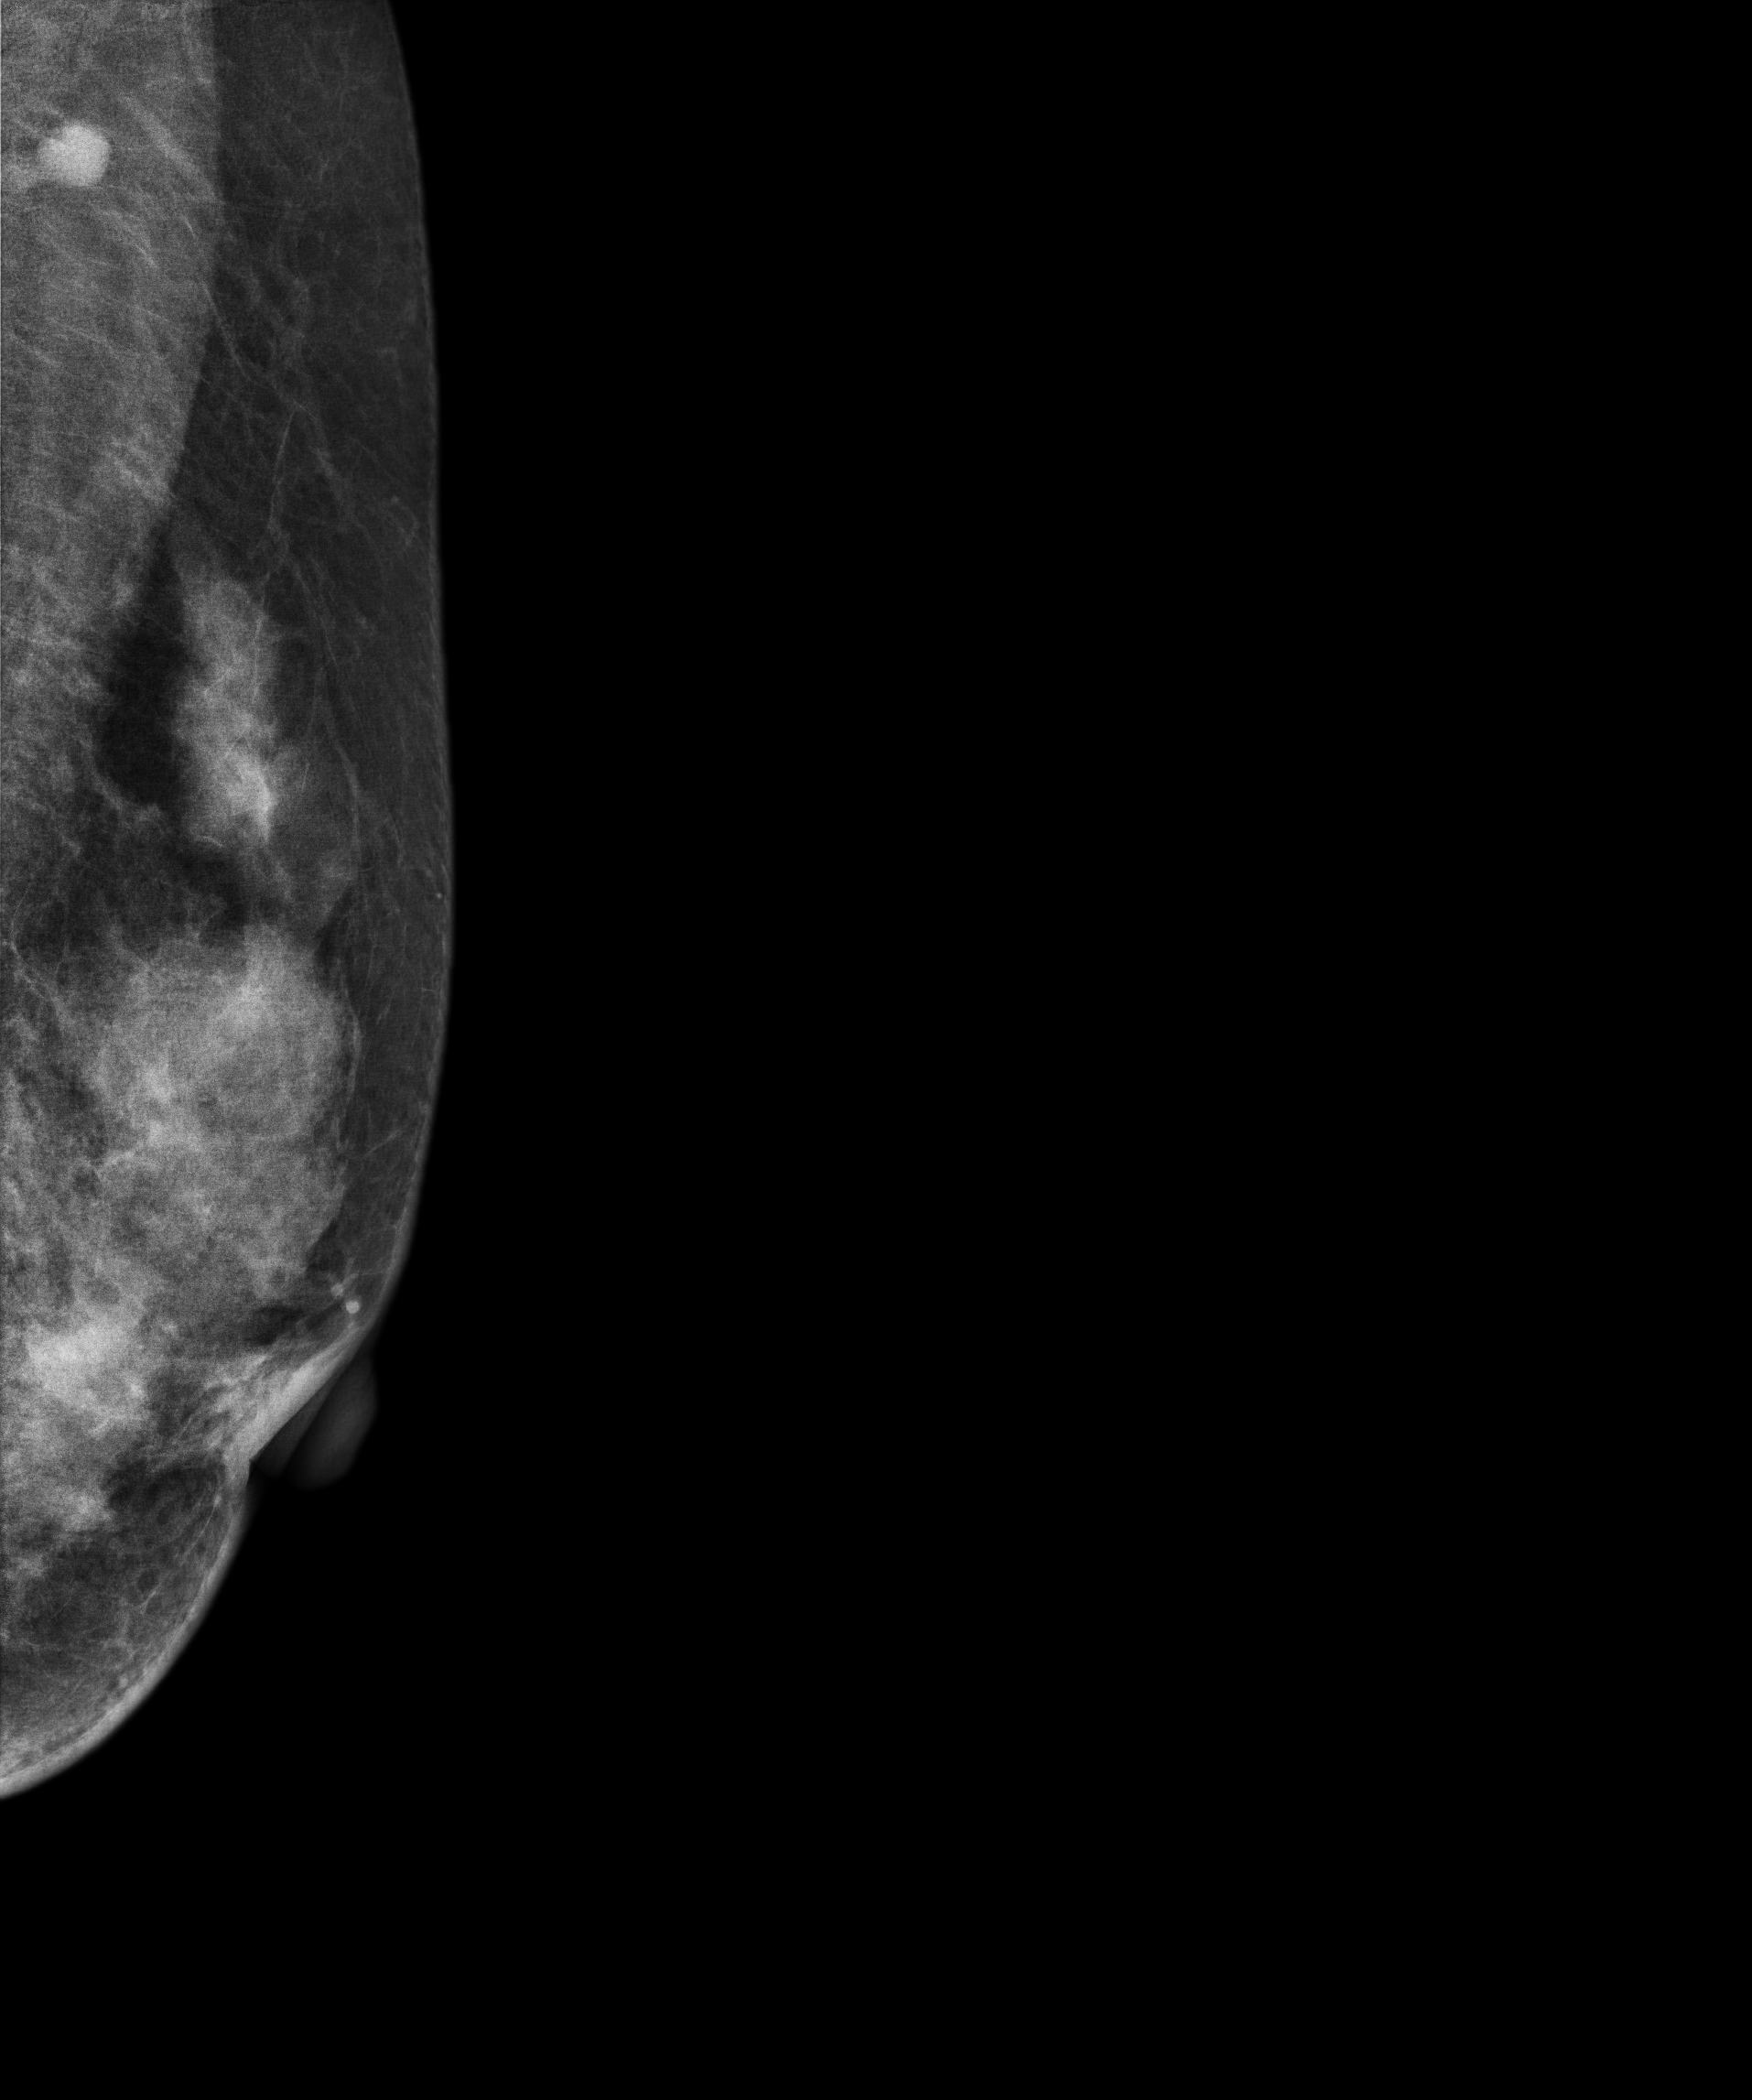
Mammogram — left MLO. 51 y/o patient.
This breast has a mass, biopsy-confirmed malignant.